Mammogram — right CC. 74 y/o patient.
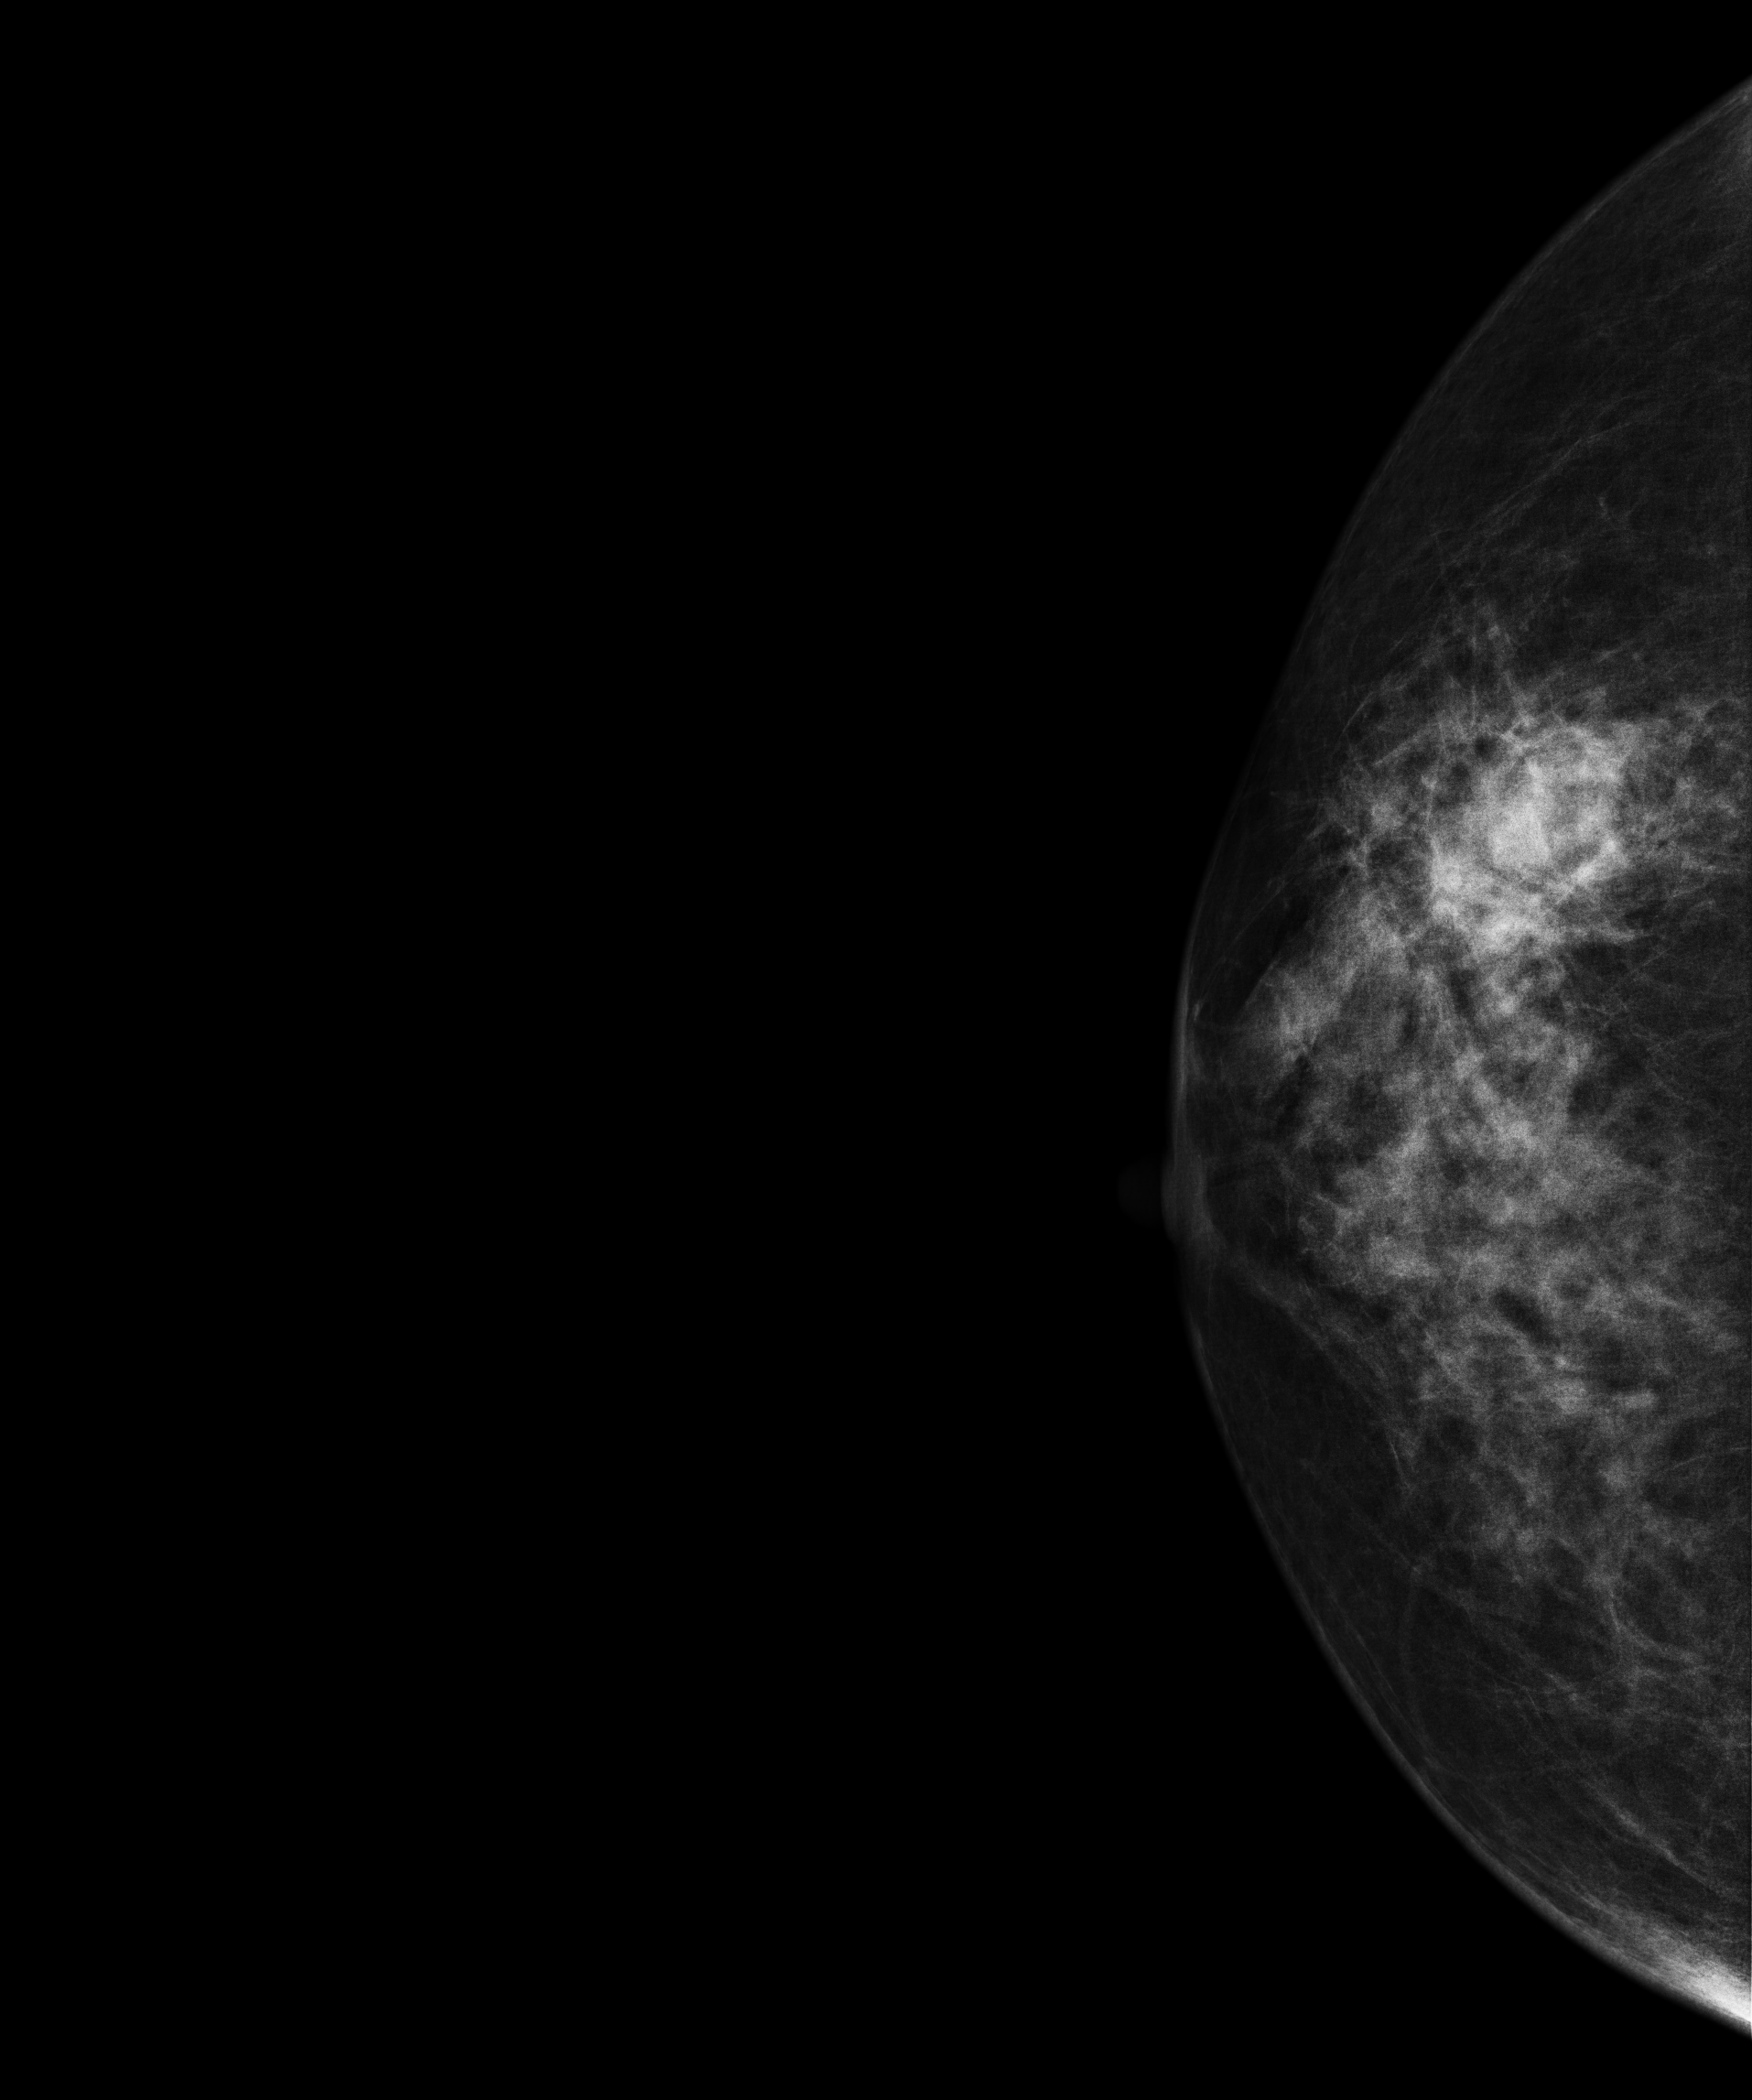
This breast has a mass, histologically confirmed malignant. Molecular subtype: luminal B.